Mammogram, right breast, MLO view. 49-year-old patient.
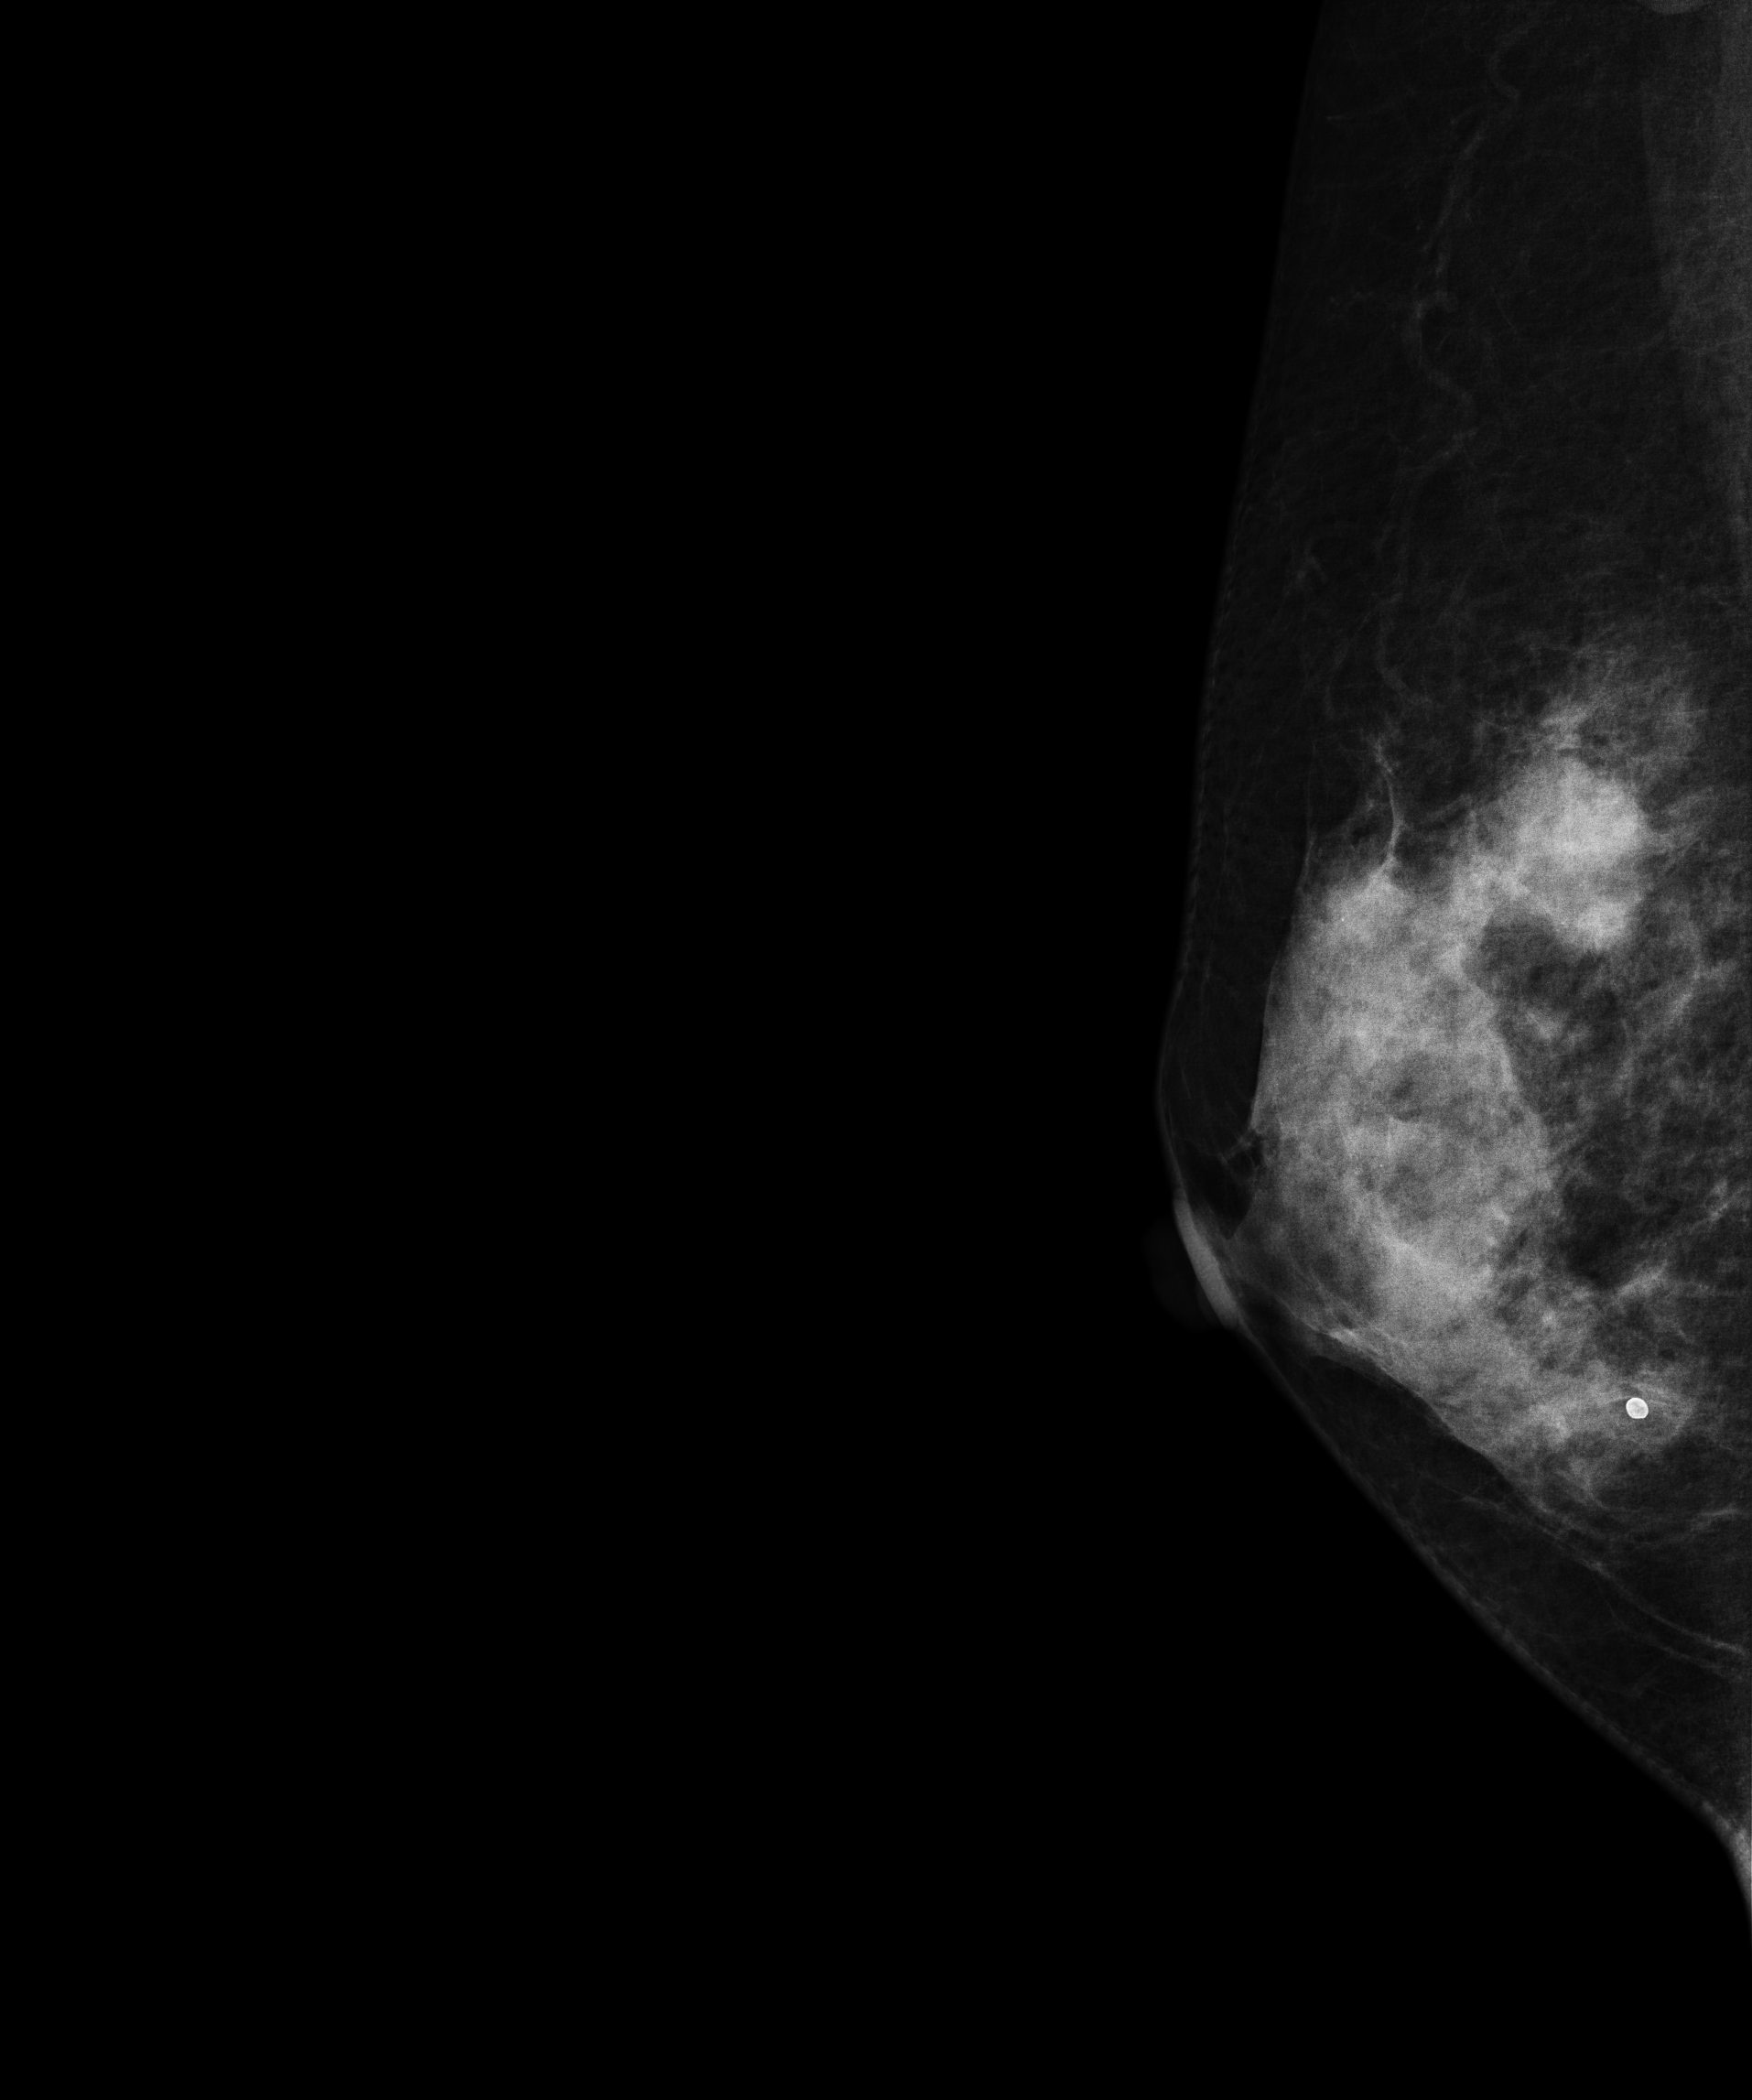
This breast has a mass, biopsy-confirmed malignant. Molecular subtype: triple-negative.